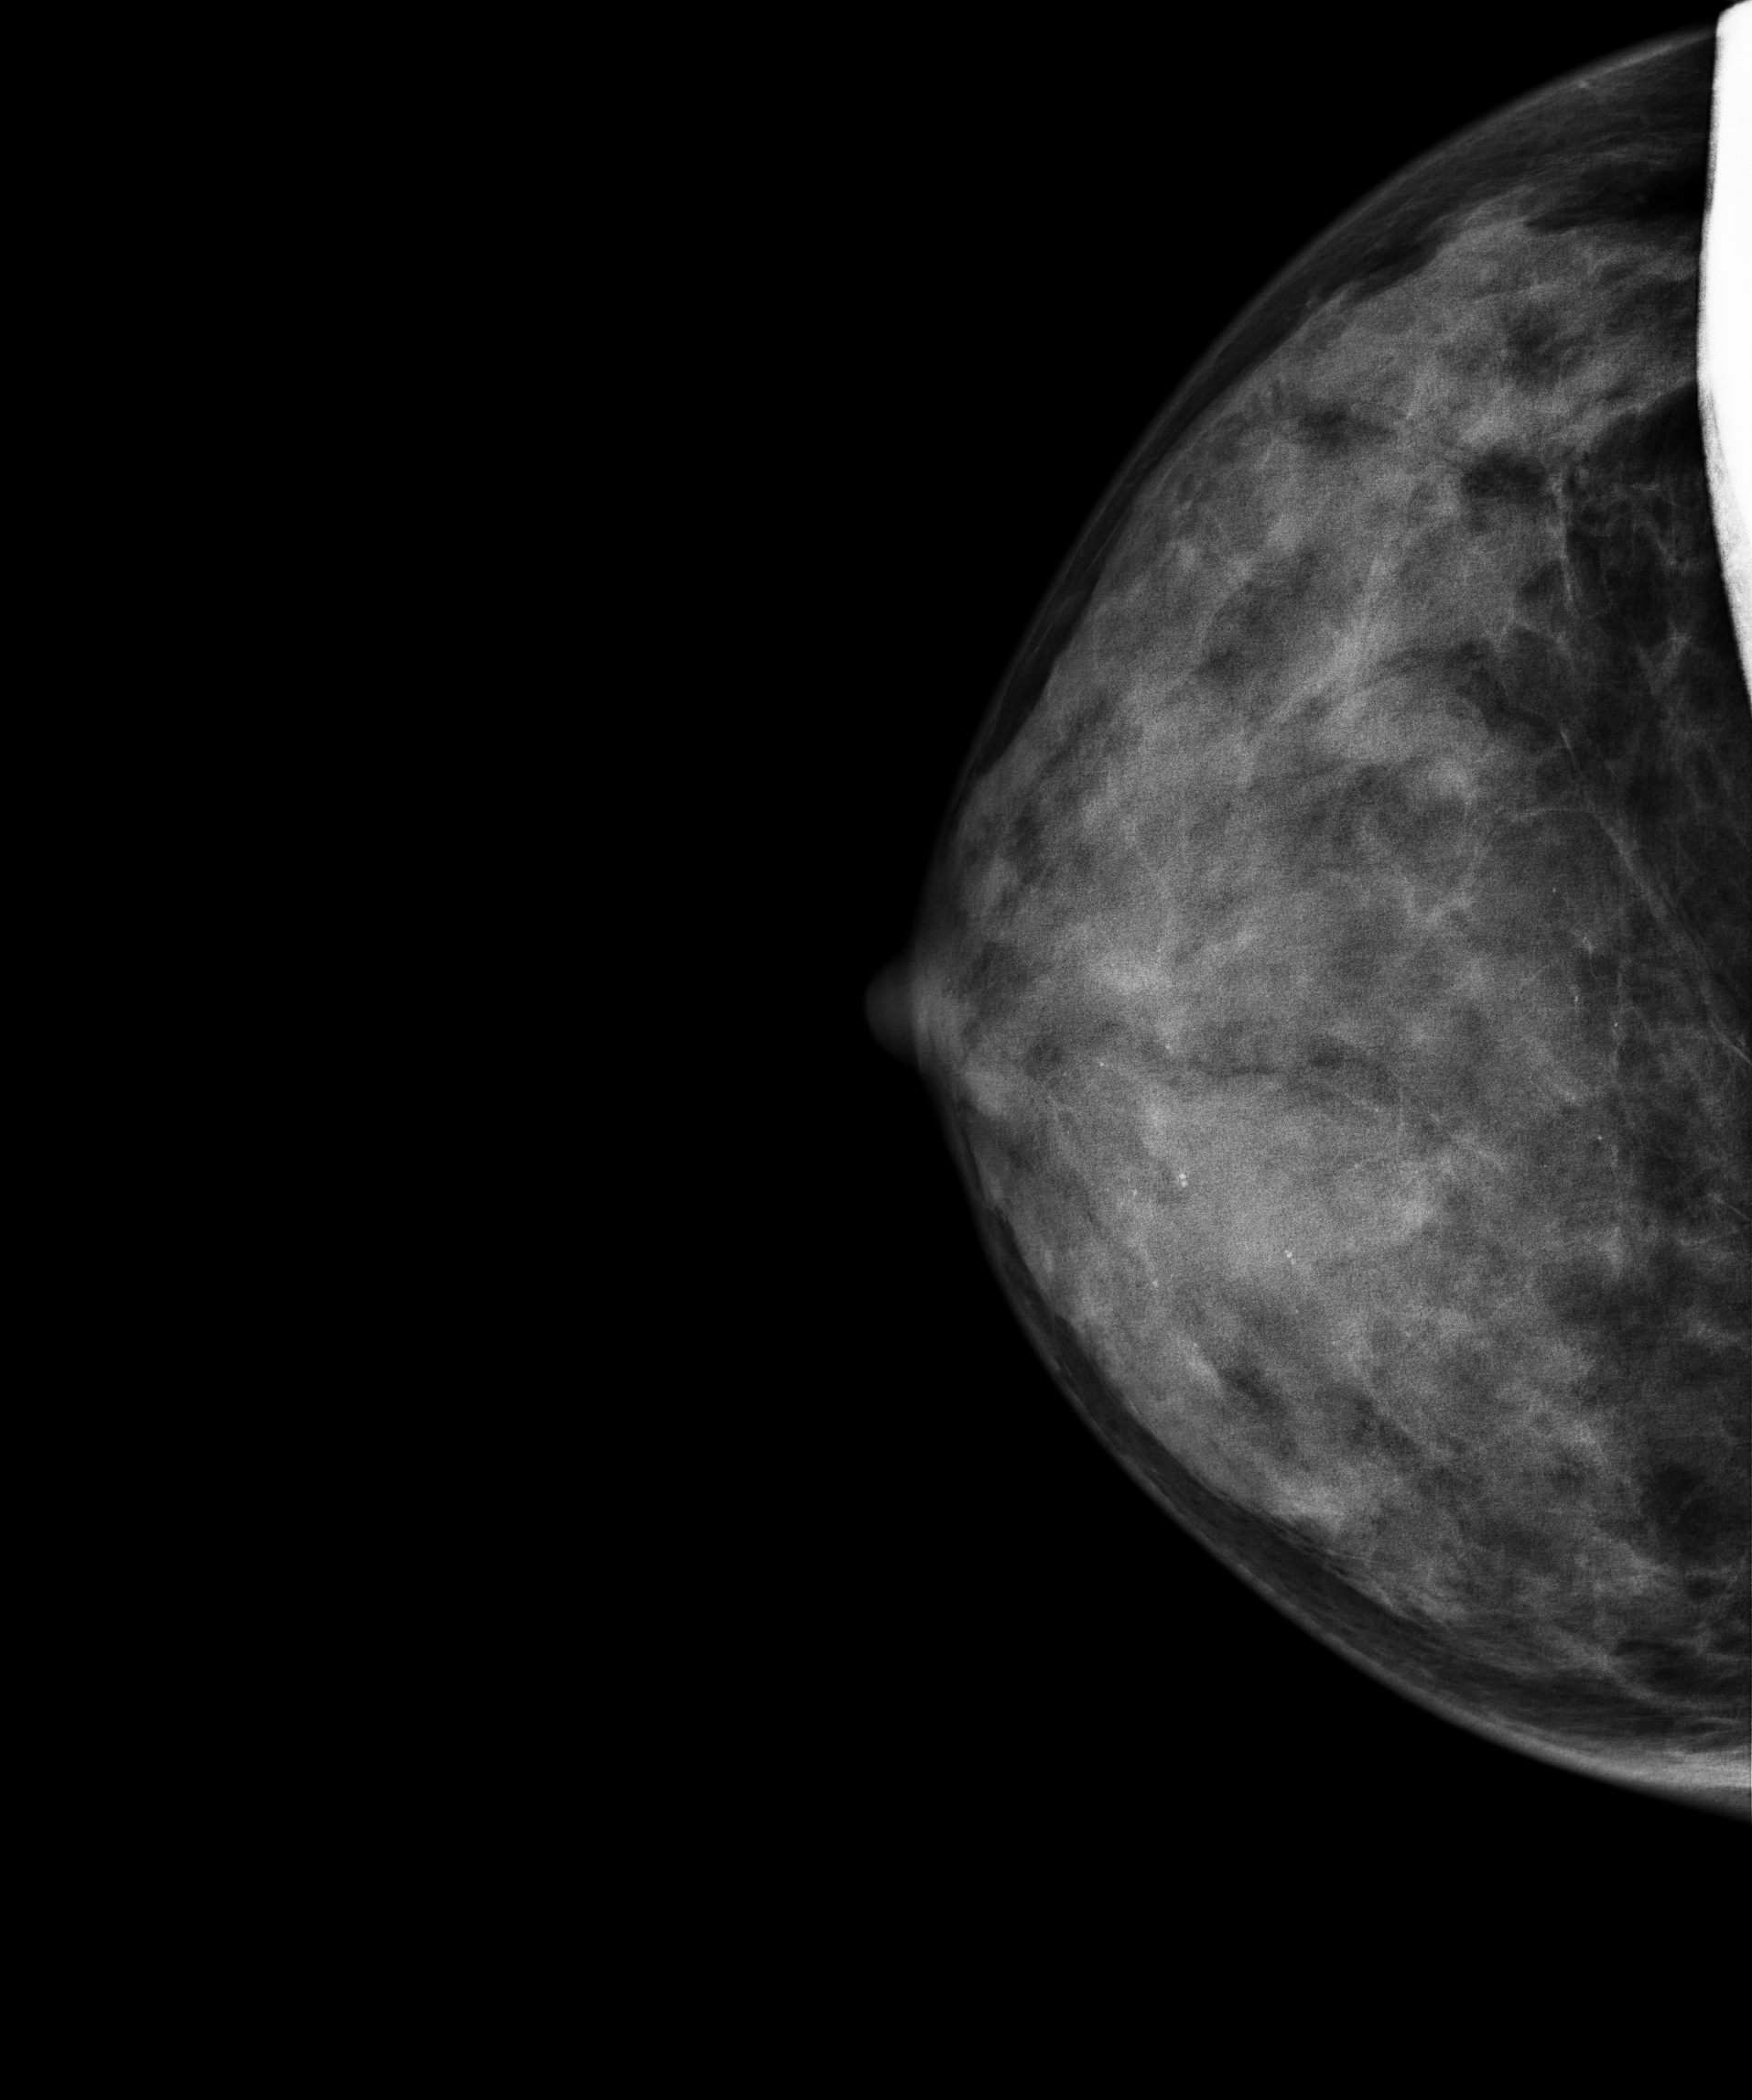
Mammogram — right CC. 43 y/o patient.
This breast has calcifications, biopsy-confirmed benign.